Right-breast mammogram, cranio-caudal. 46 y/o patient.
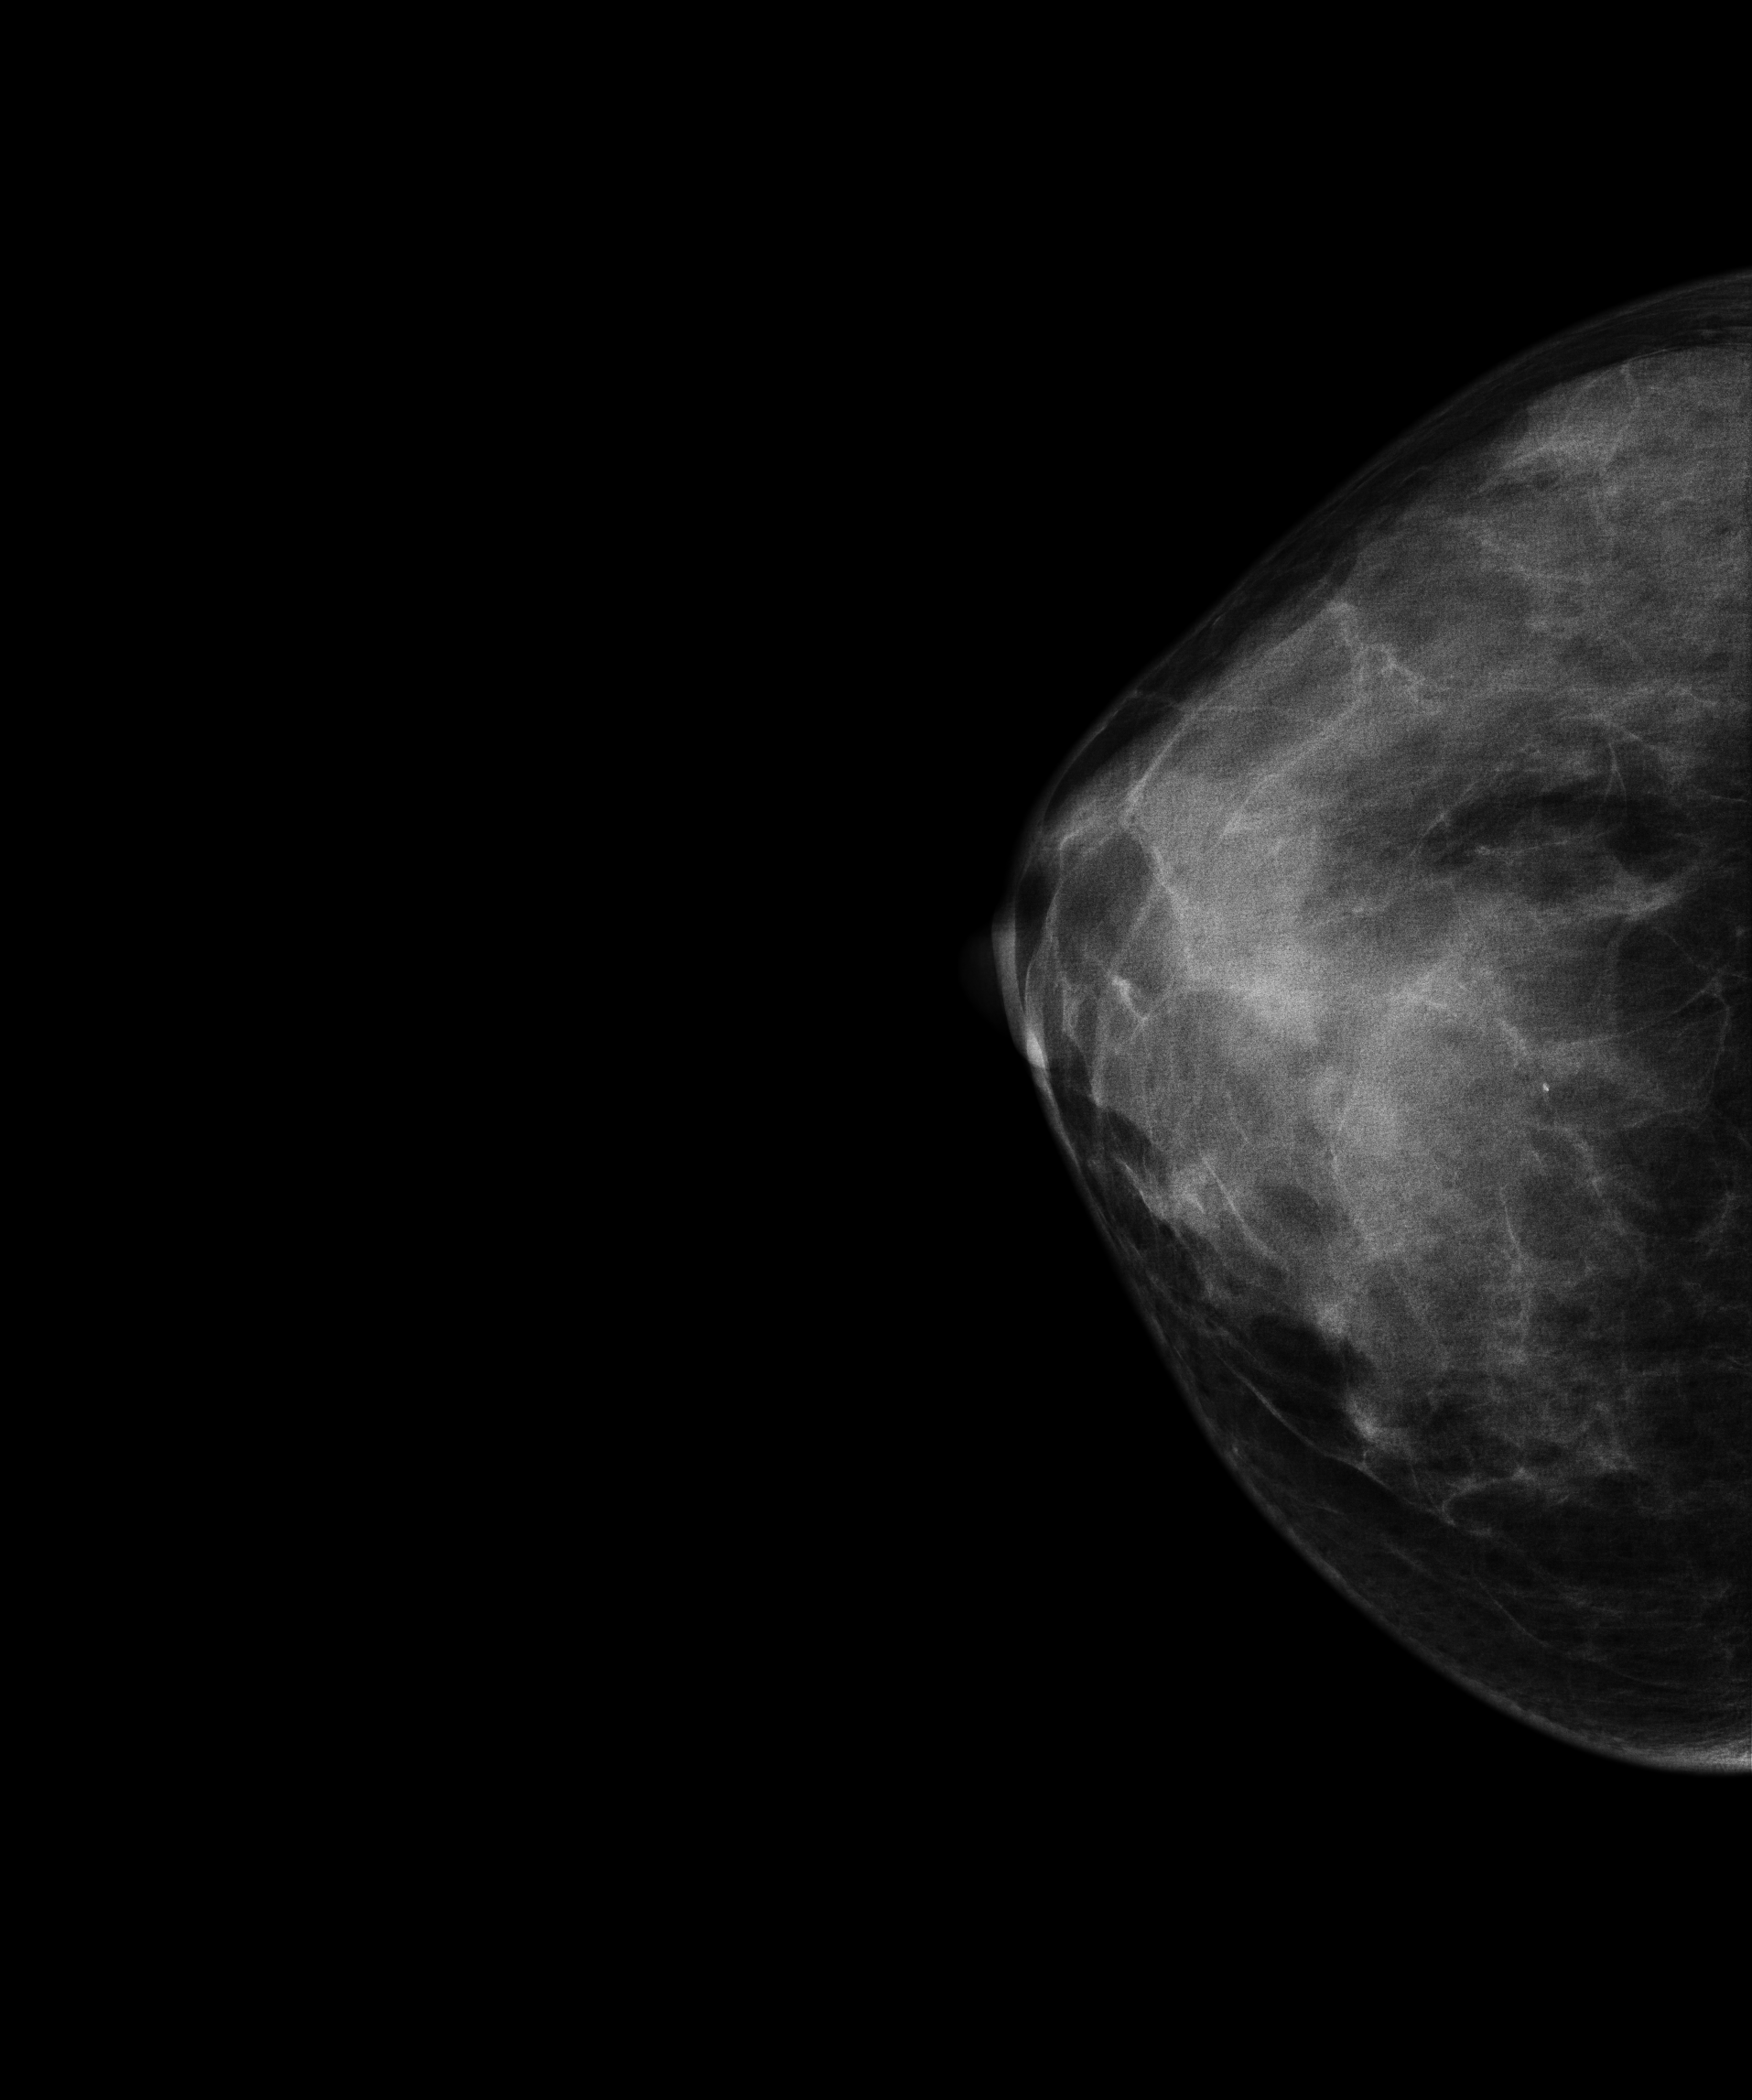
This breast has calcifications, pathology-confirmed benign.